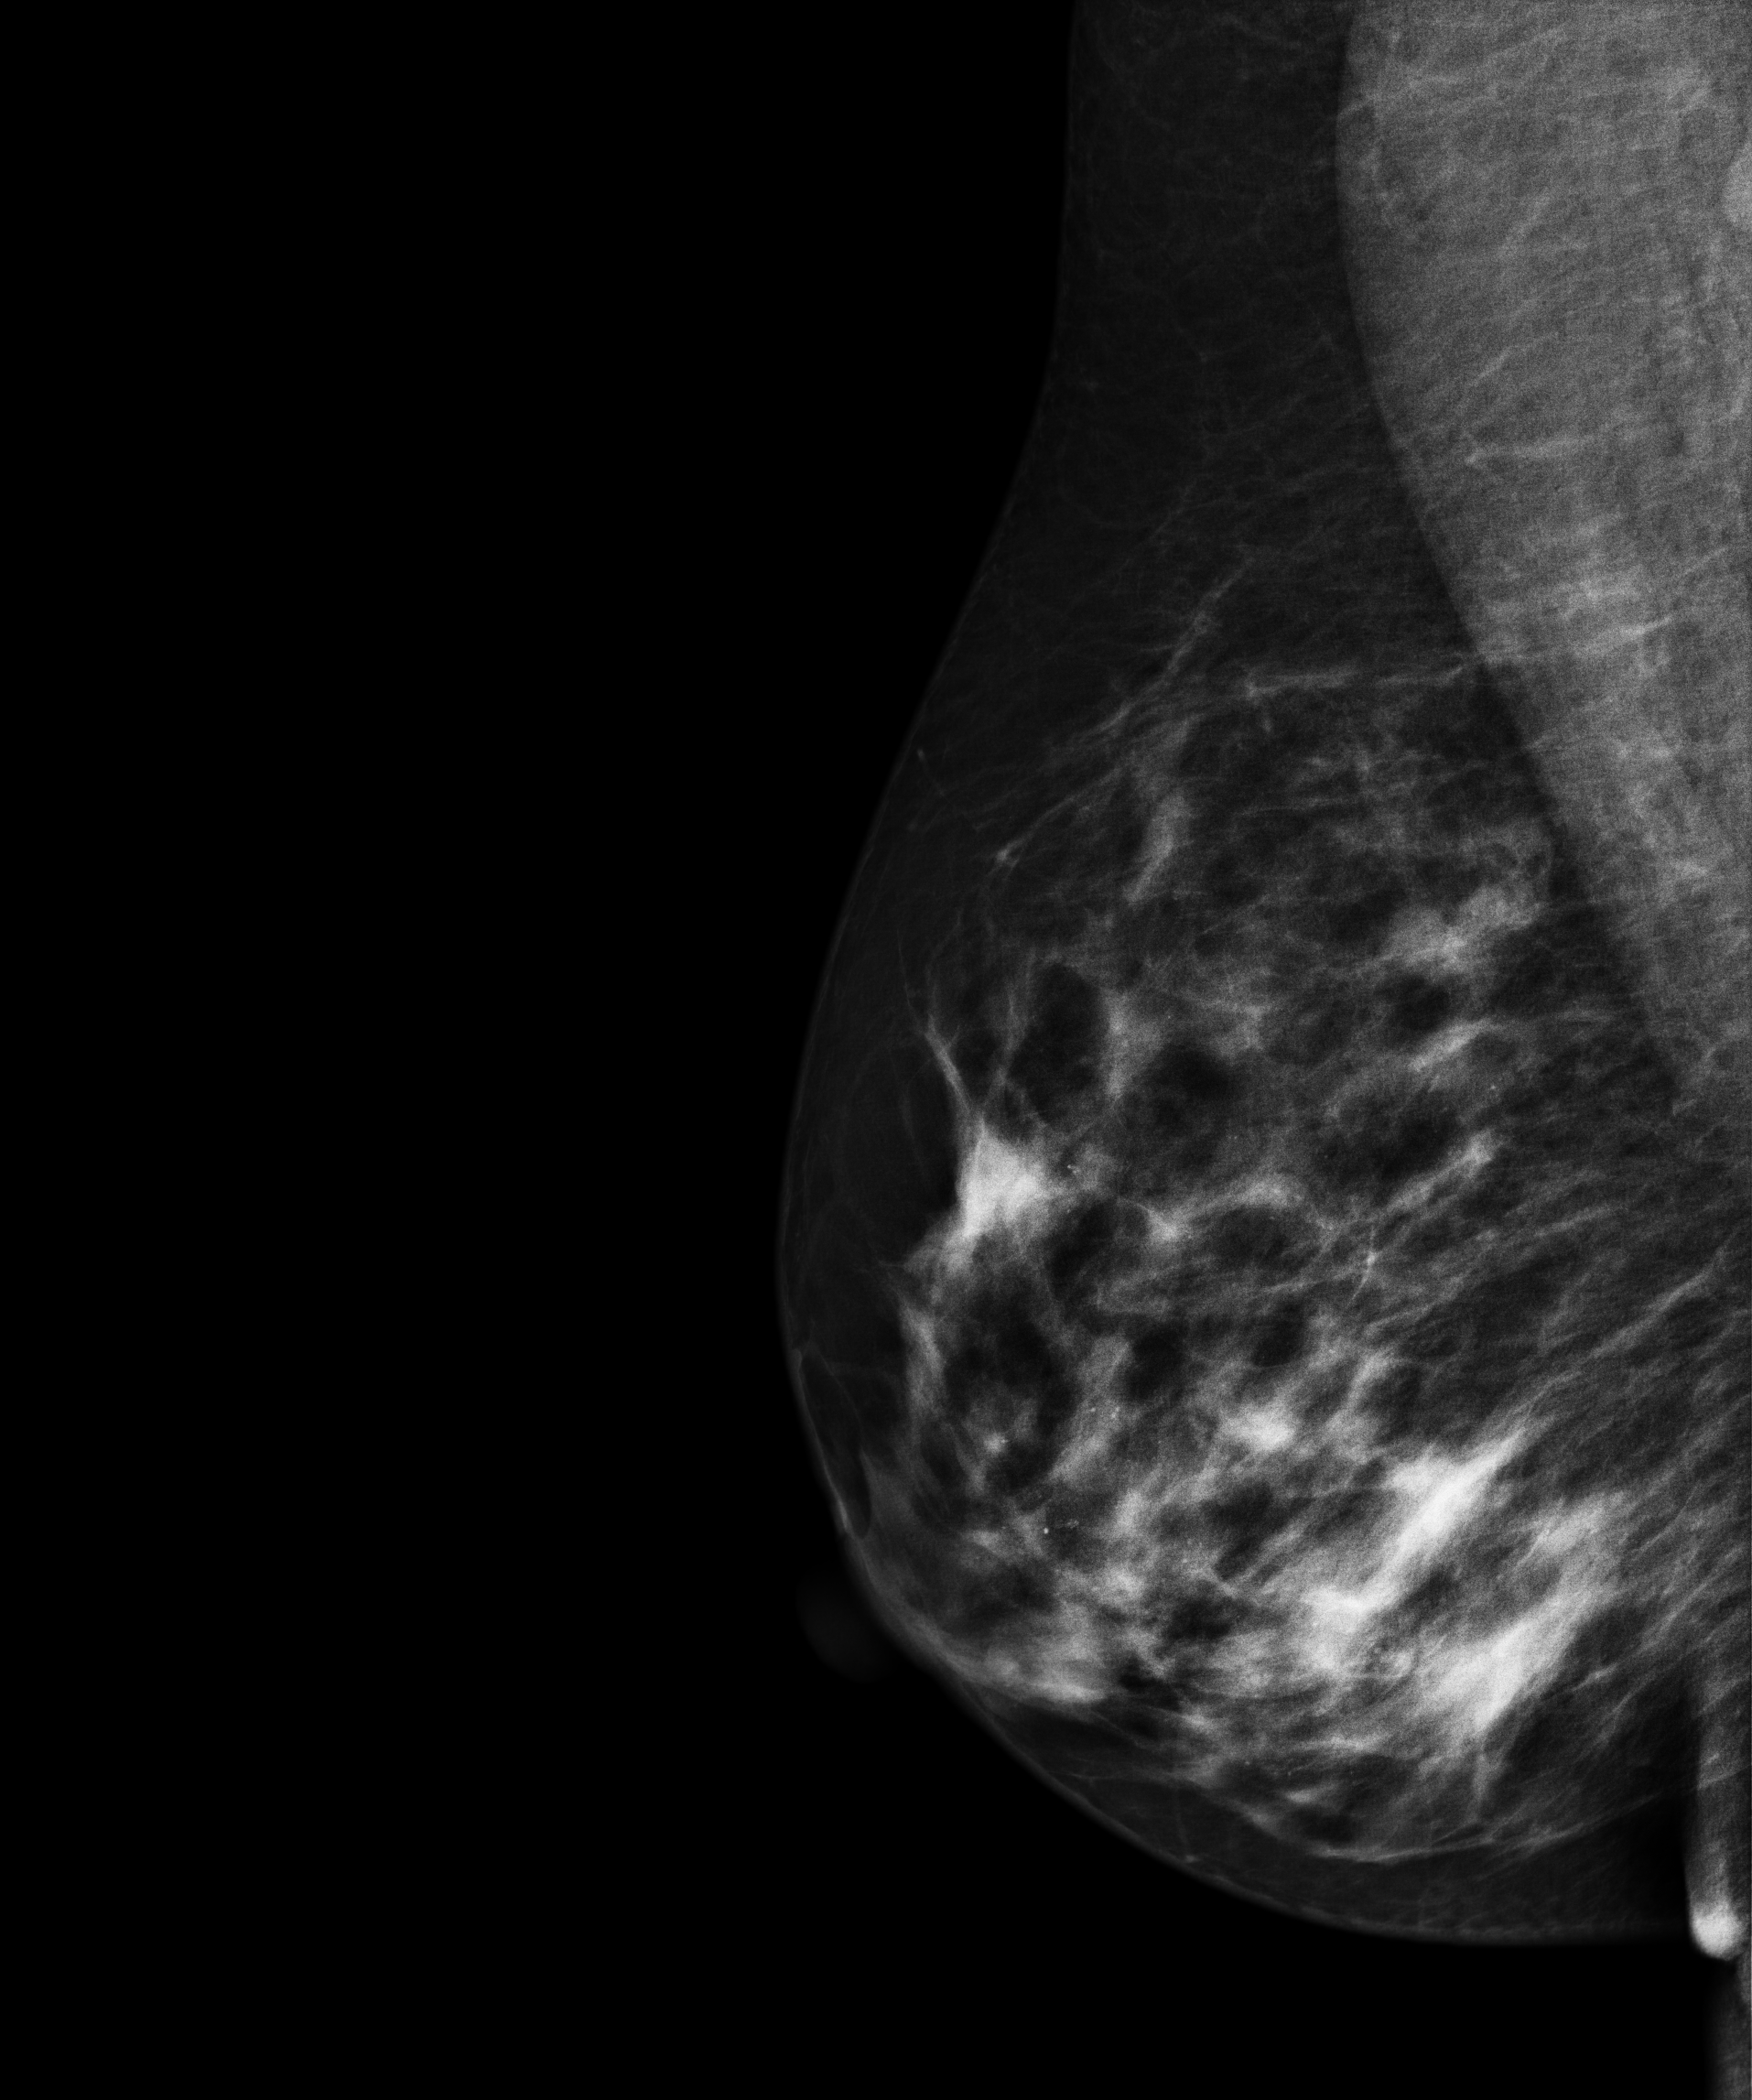
Mammogram — right medio-lateral oblique. 33-year-old patient.
This breast has calcifications, pathology-confirmed benign.